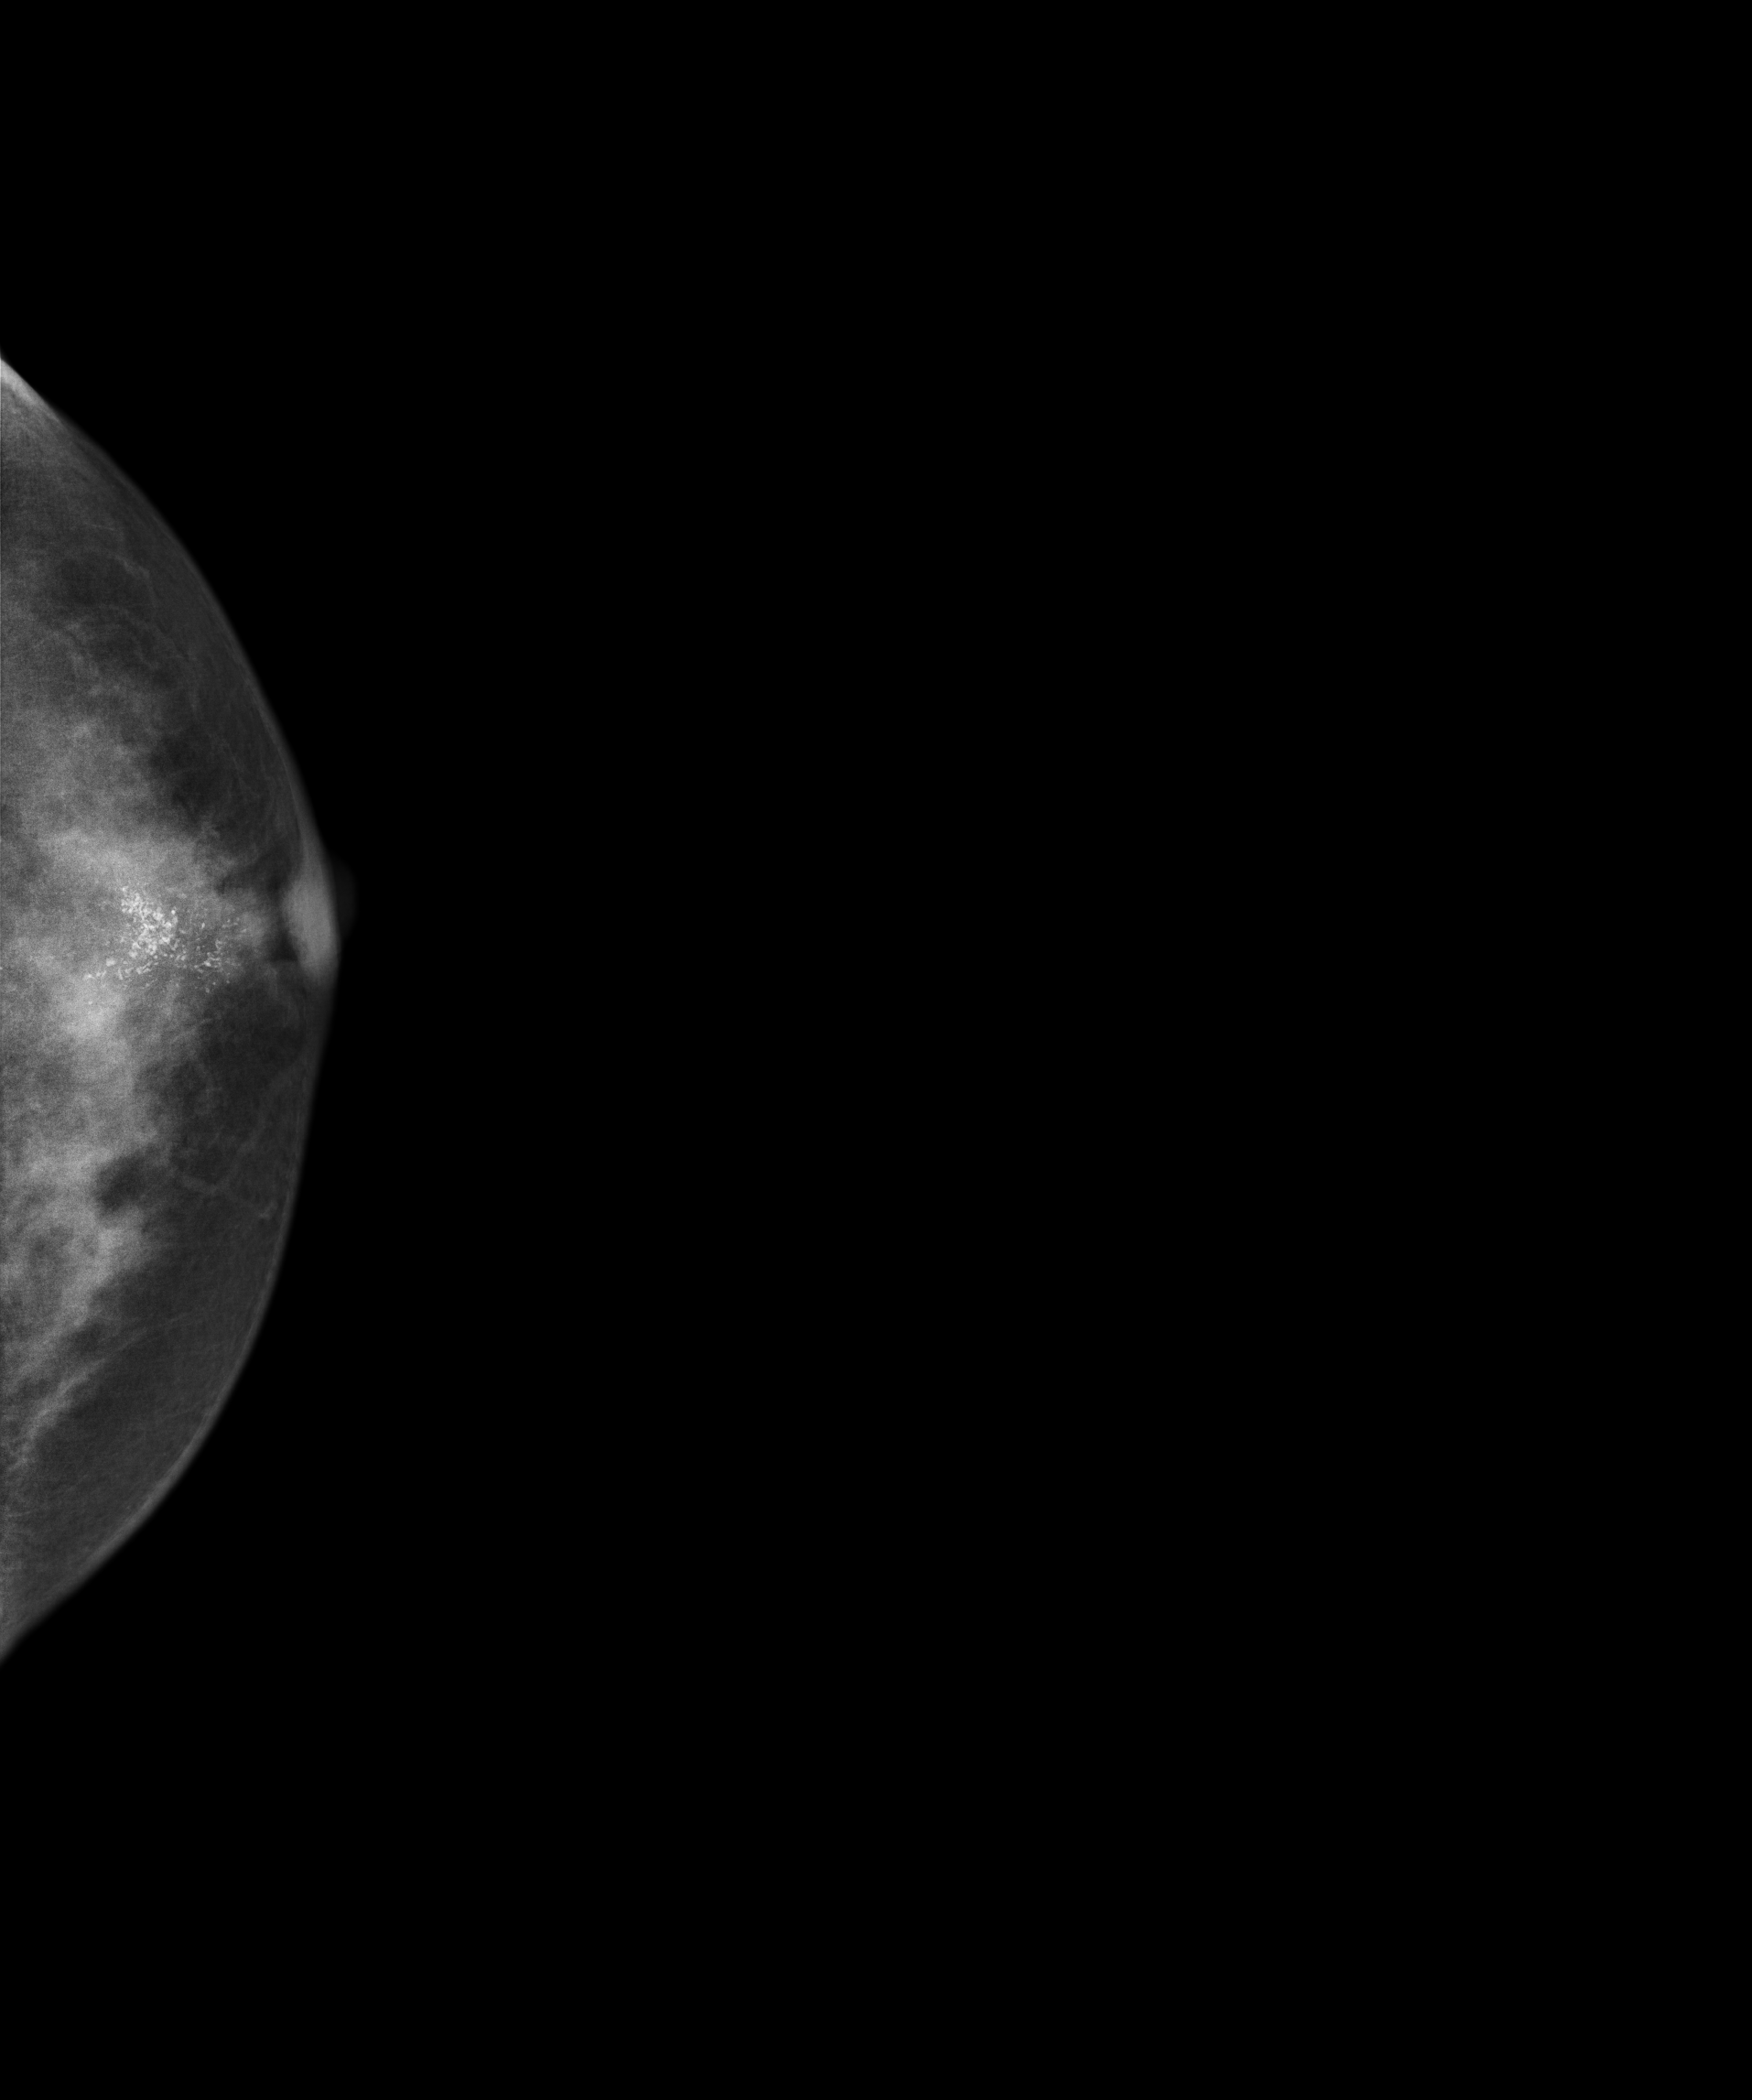
Mammogram, left breast, cranio-caudal view. 44 y/o patient.
This breast has calcifications, pathology-confirmed malignant. Molecular subtype: HER2-enriched.